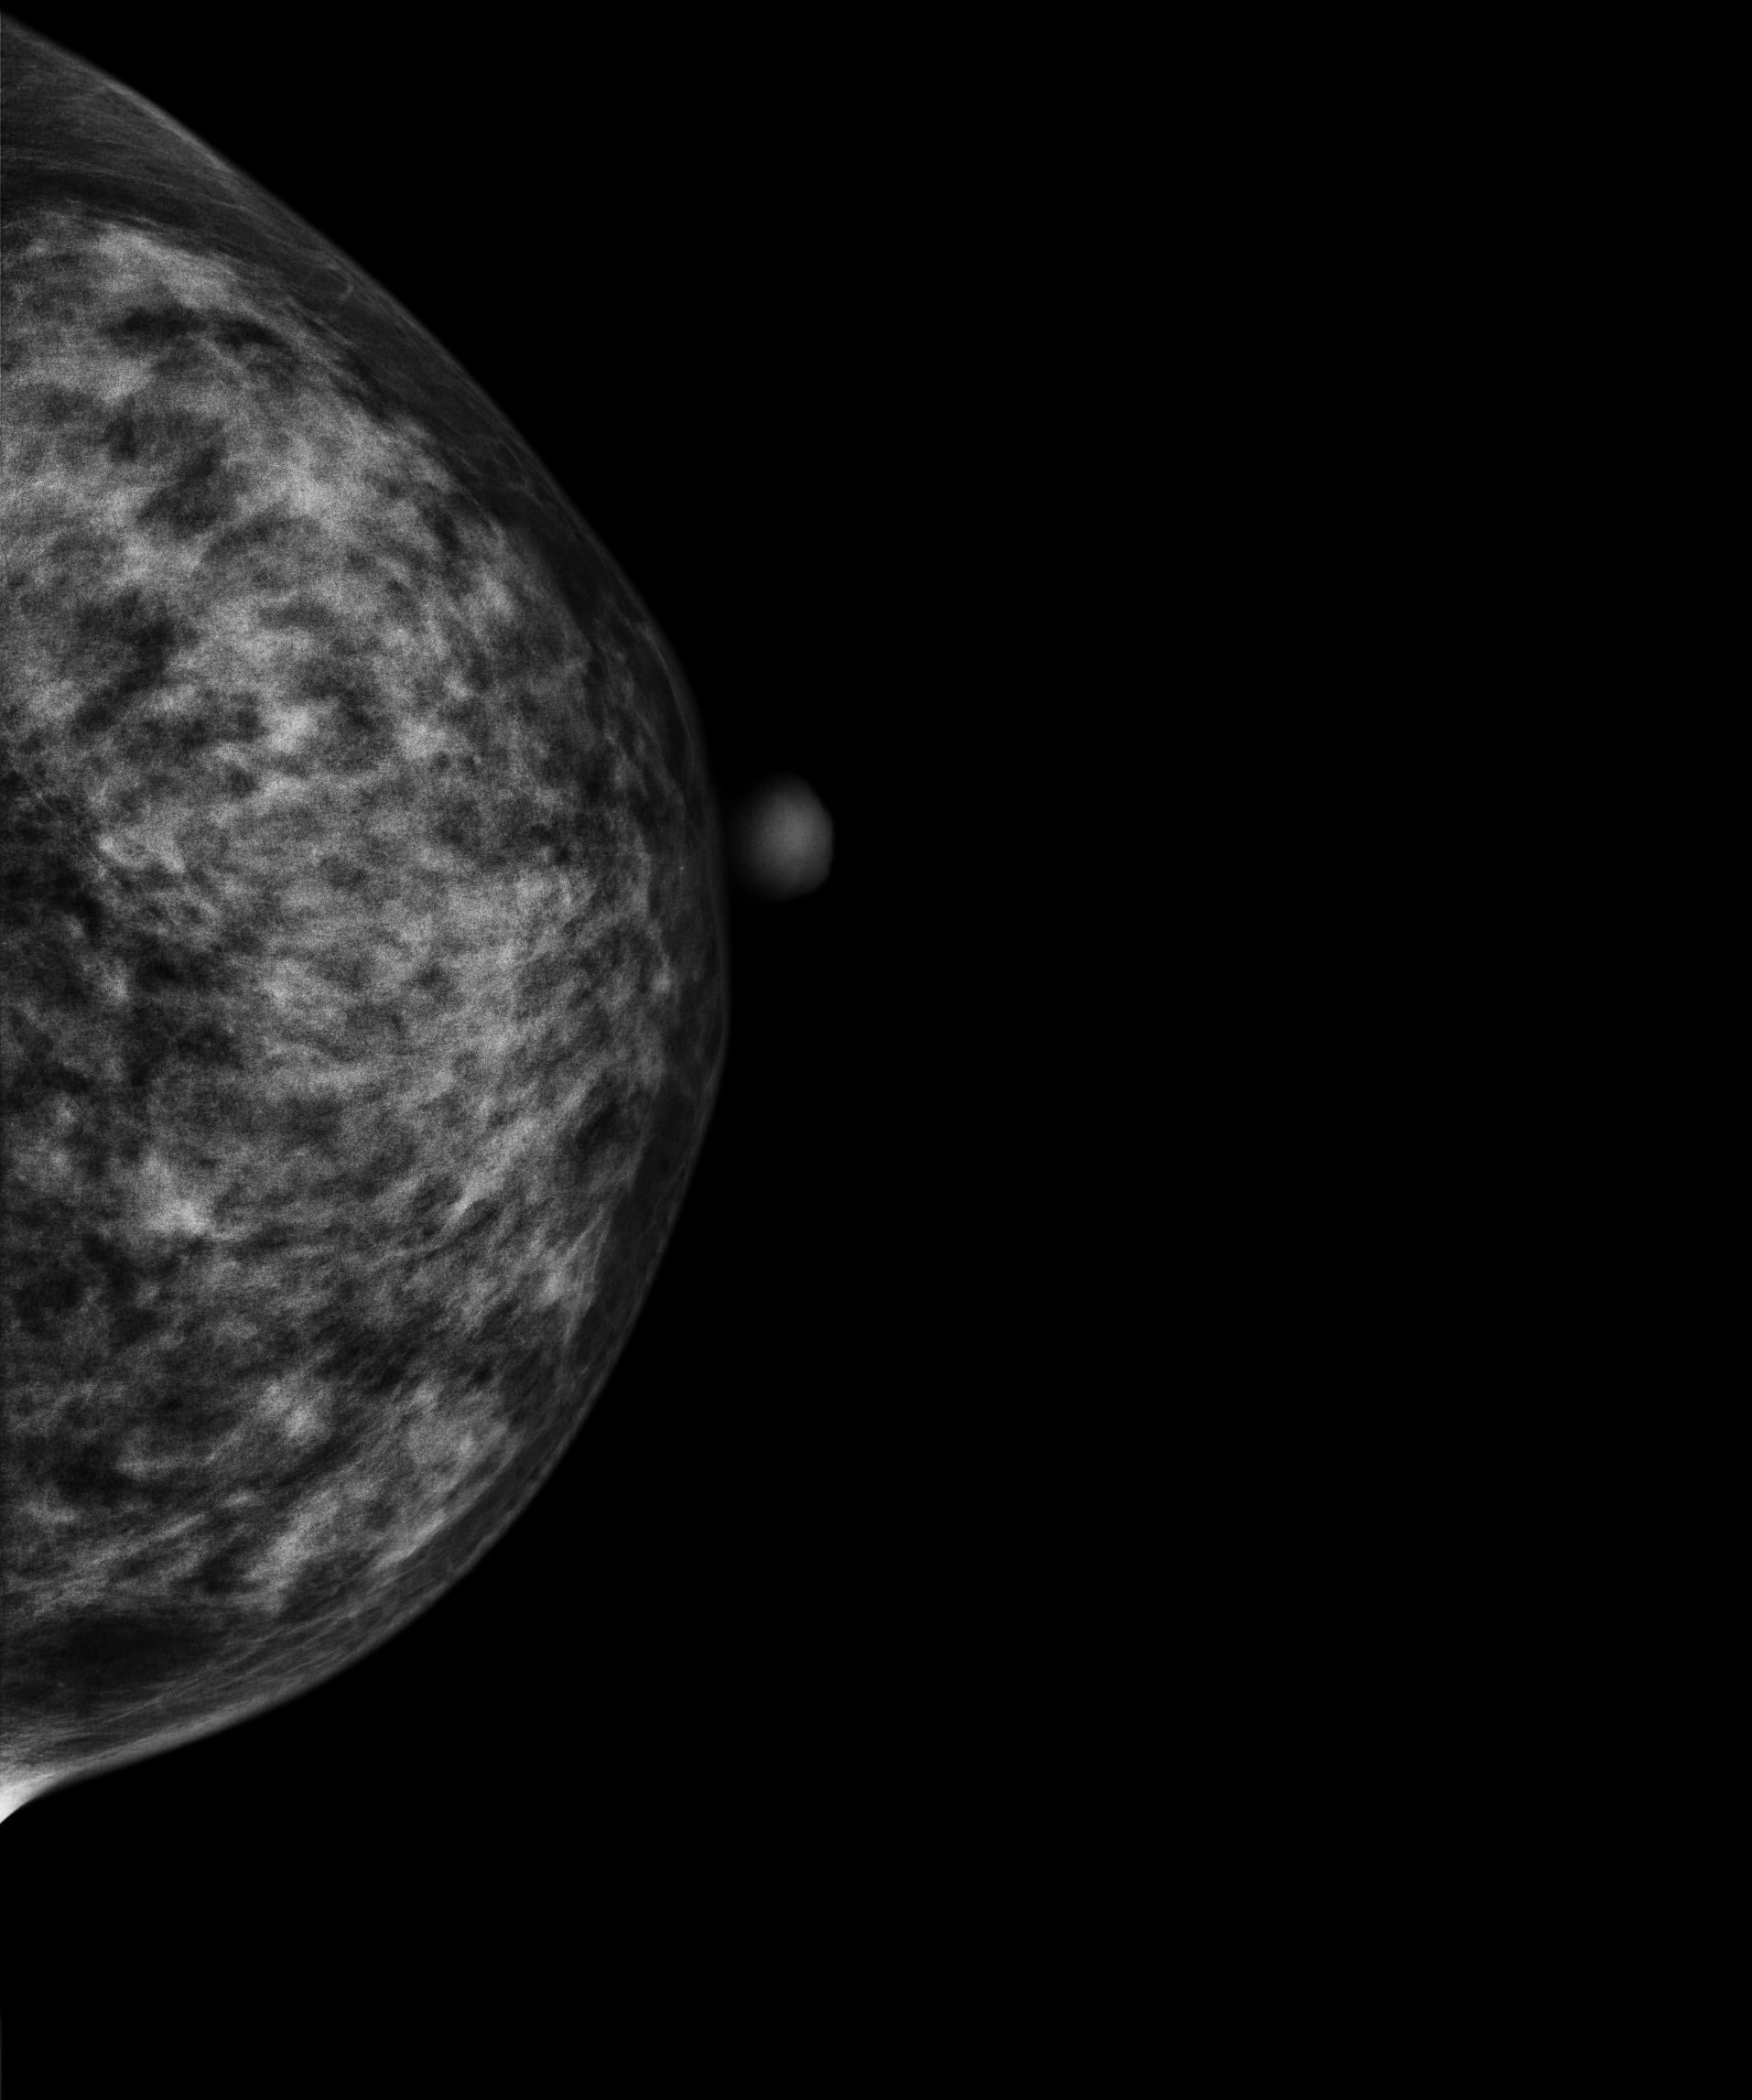
Cranio-caudal mammogram of the left breast. 44 y/o patient.
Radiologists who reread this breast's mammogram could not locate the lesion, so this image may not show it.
This breast has a mass, histologically confirmed benign.